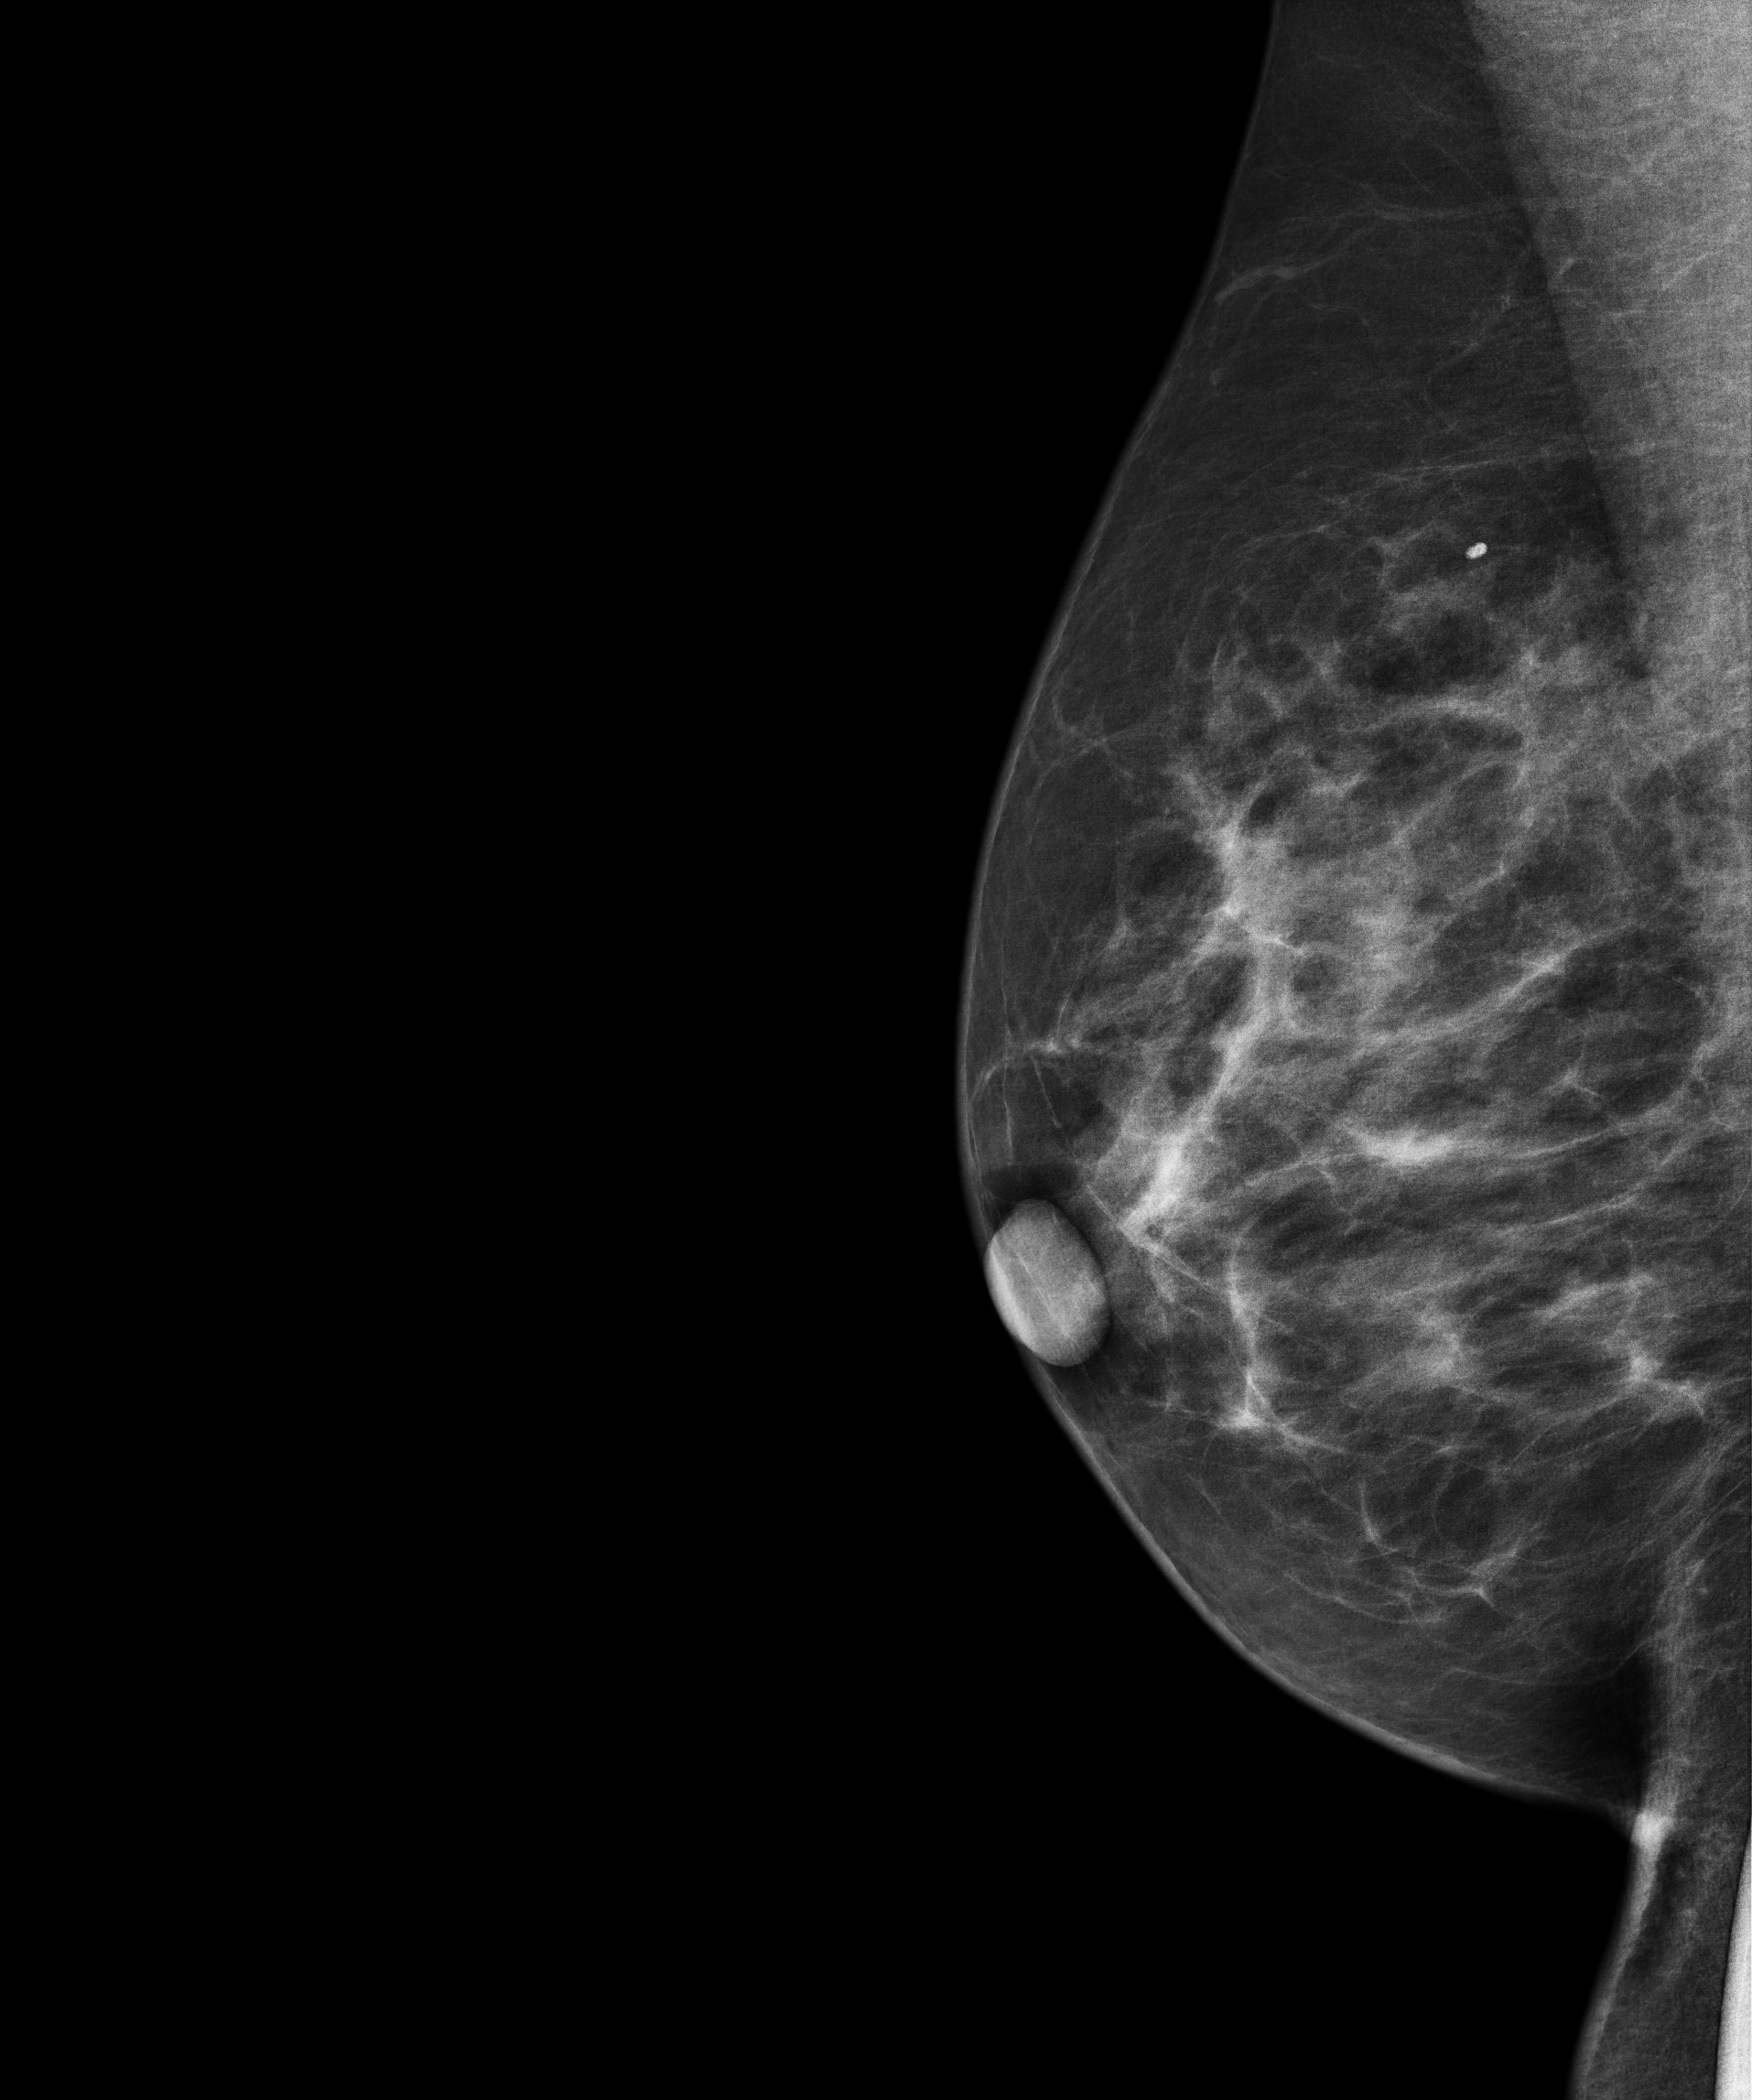
Right-breast mammogram, medio-lateral oblique. 54 y/o patient.
Contralateral breast — no documented abnormality on this side.